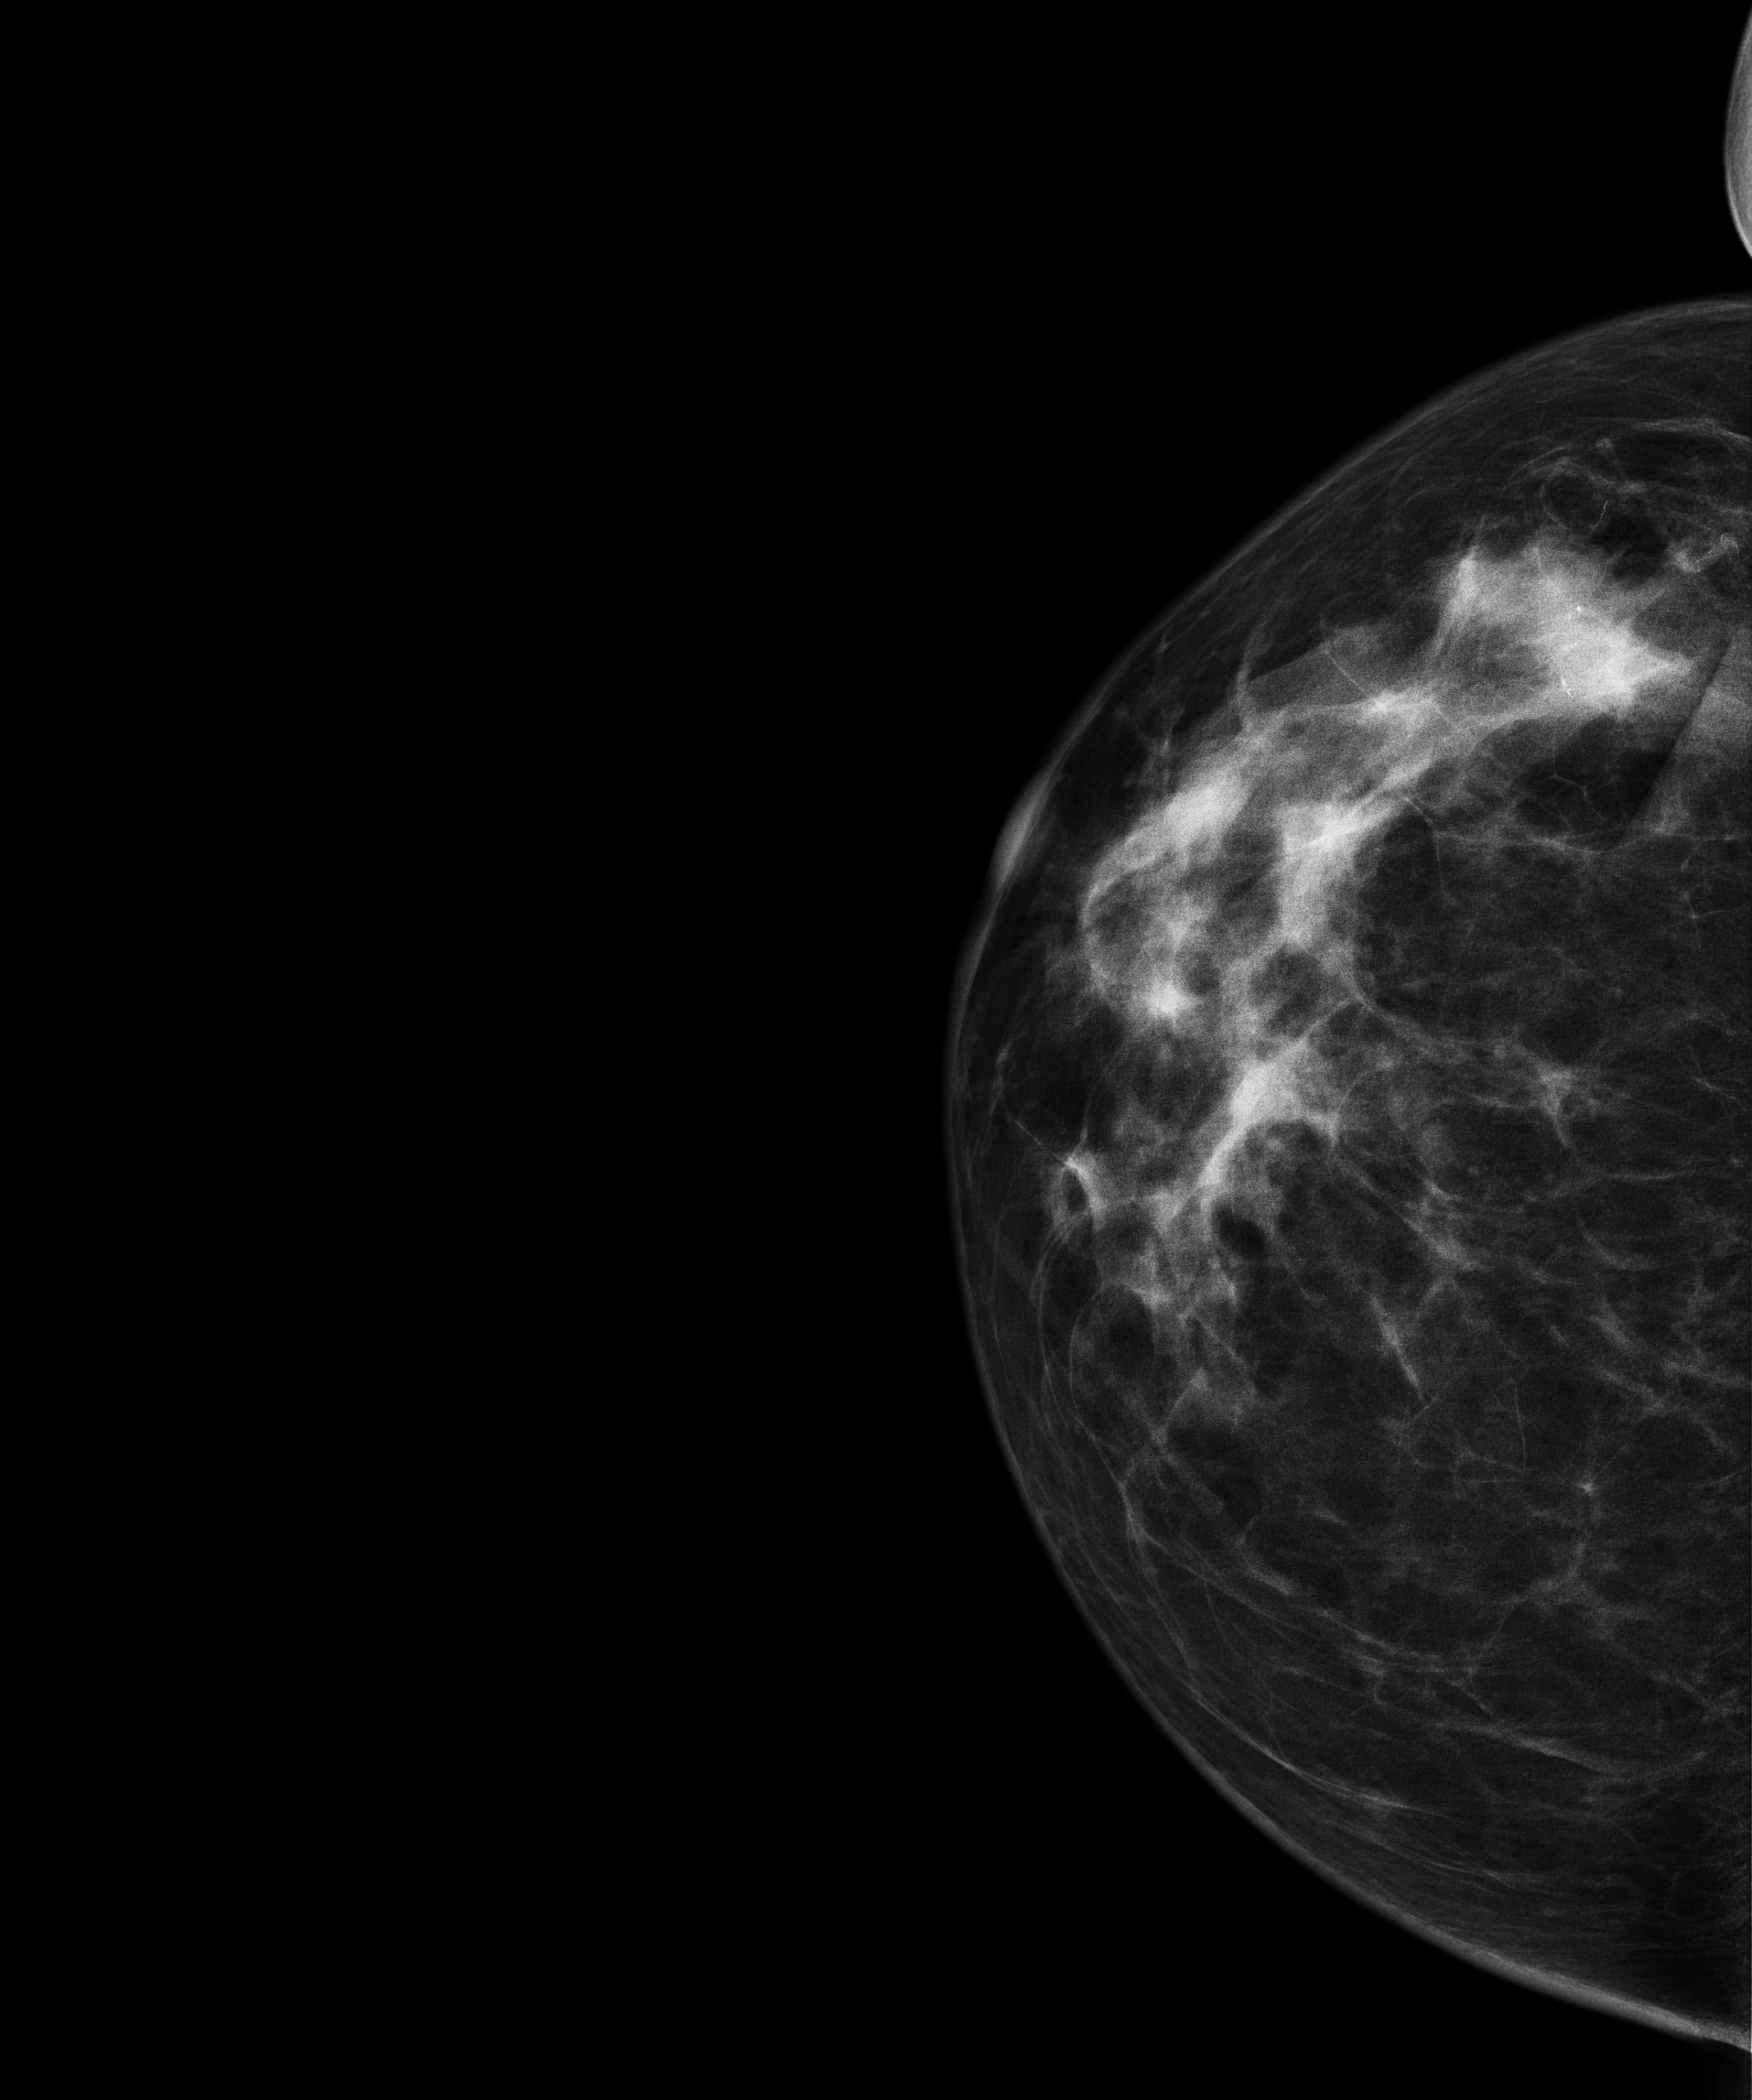
Mammogram — left cranio-caudal. Patient age 60.
Contralateral breast — no documented abnormality on this side.